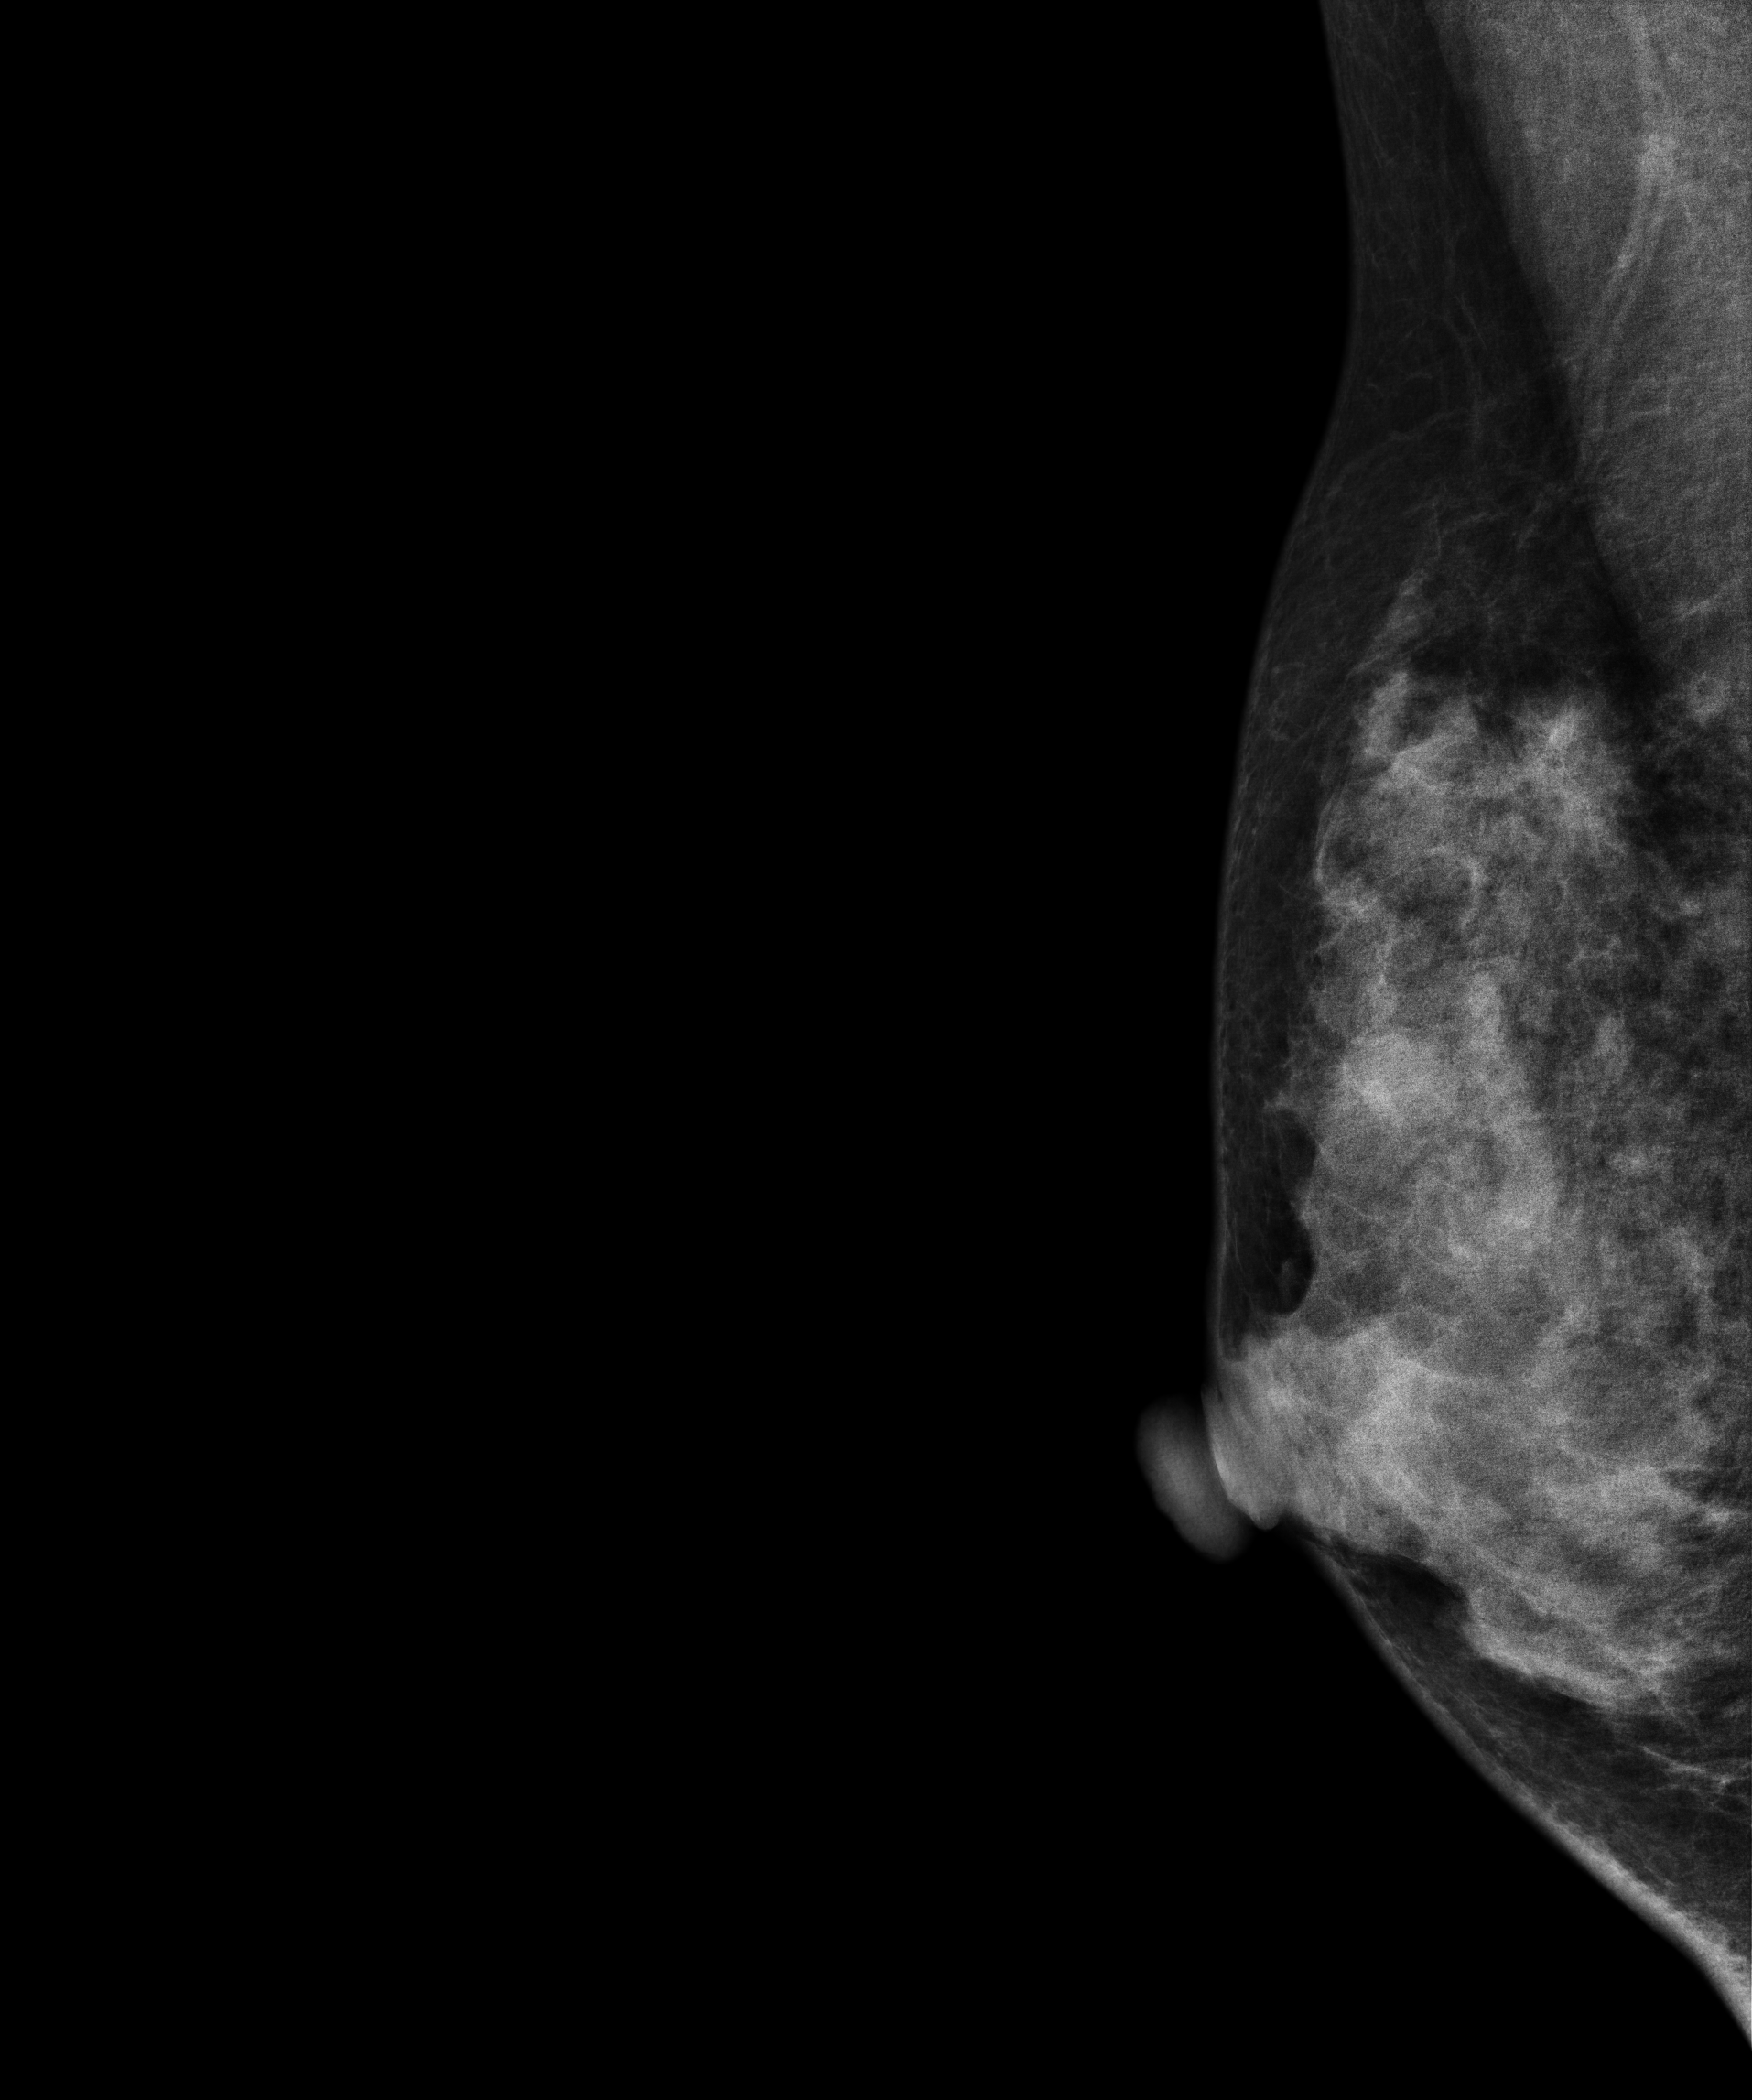
Digital mammography. Right breast, MLO projection. 39 y/o patient.
This breast has a mass, biopsy-proven malignant. Molecular subtype: luminal A.